Mammogram, left breast, cranio-caudal view. 26-year-old patient.
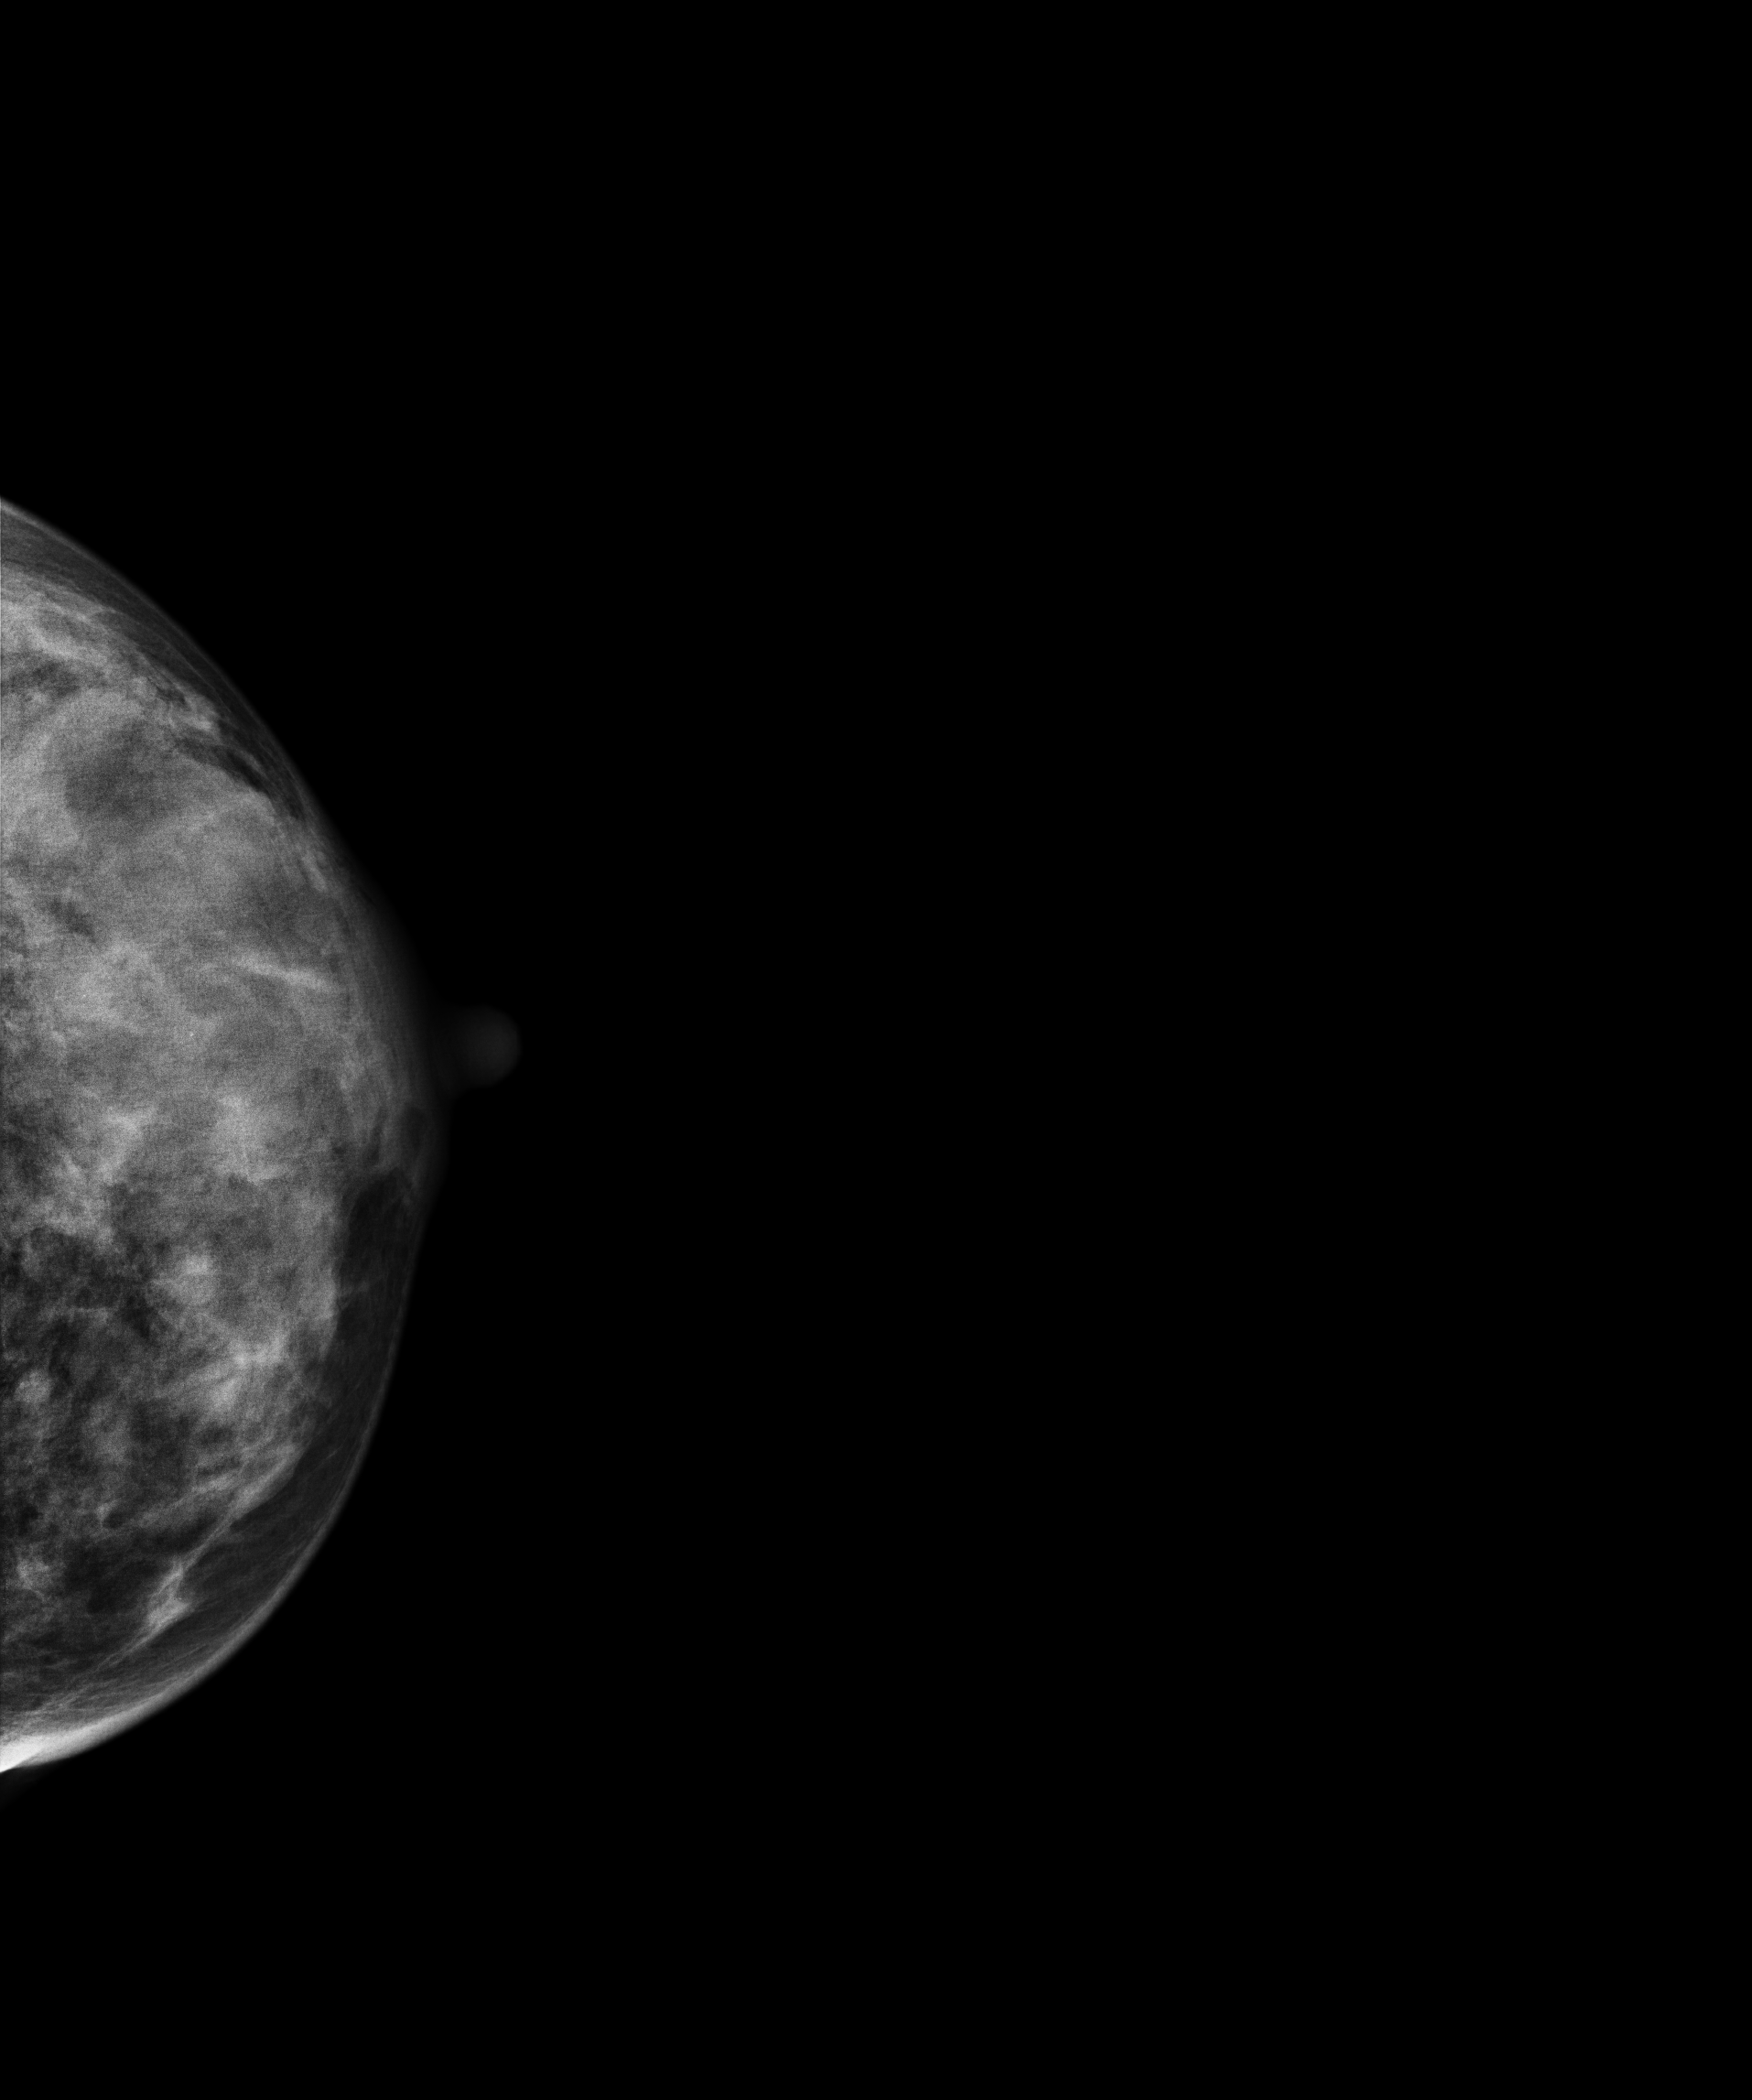
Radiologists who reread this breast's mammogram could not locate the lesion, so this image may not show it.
This breast has a mass and calcifications, histologically confirmed benign.